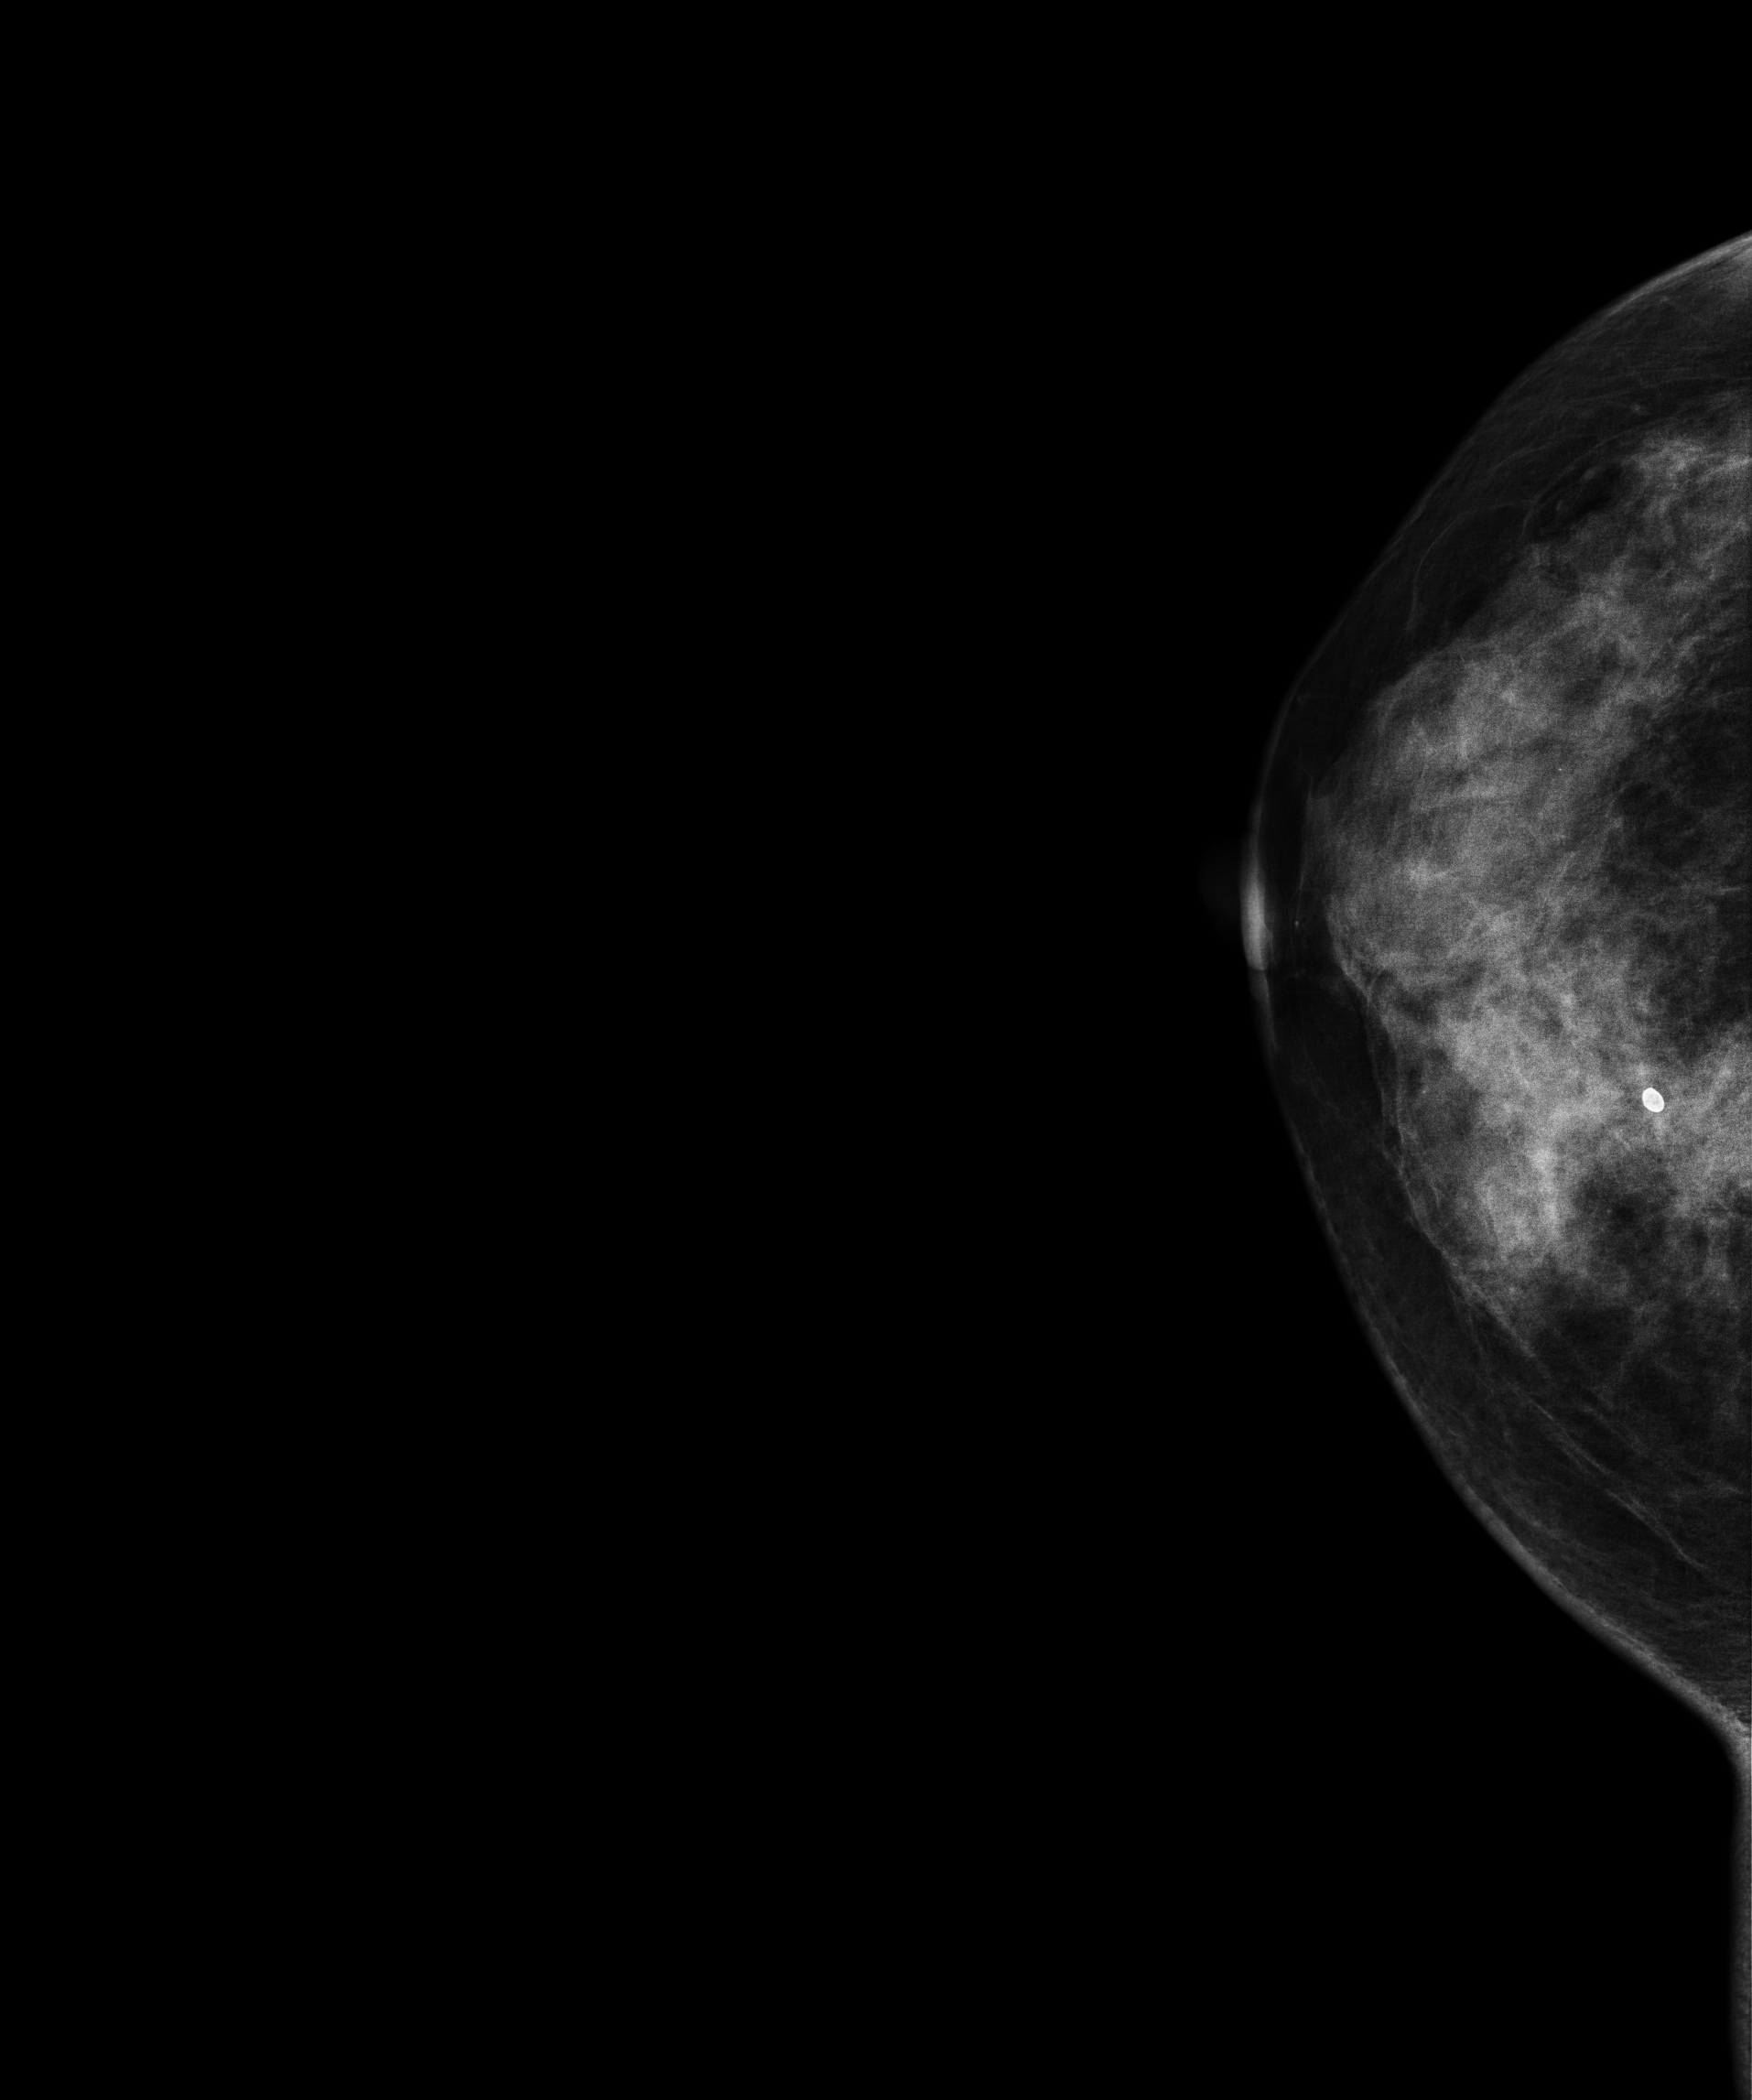
Mammogram — right cranio-caudal. 49 y/o patient.
This breast has a mass, biopsy-proven malignant. Molecular subtype: triple-negative.